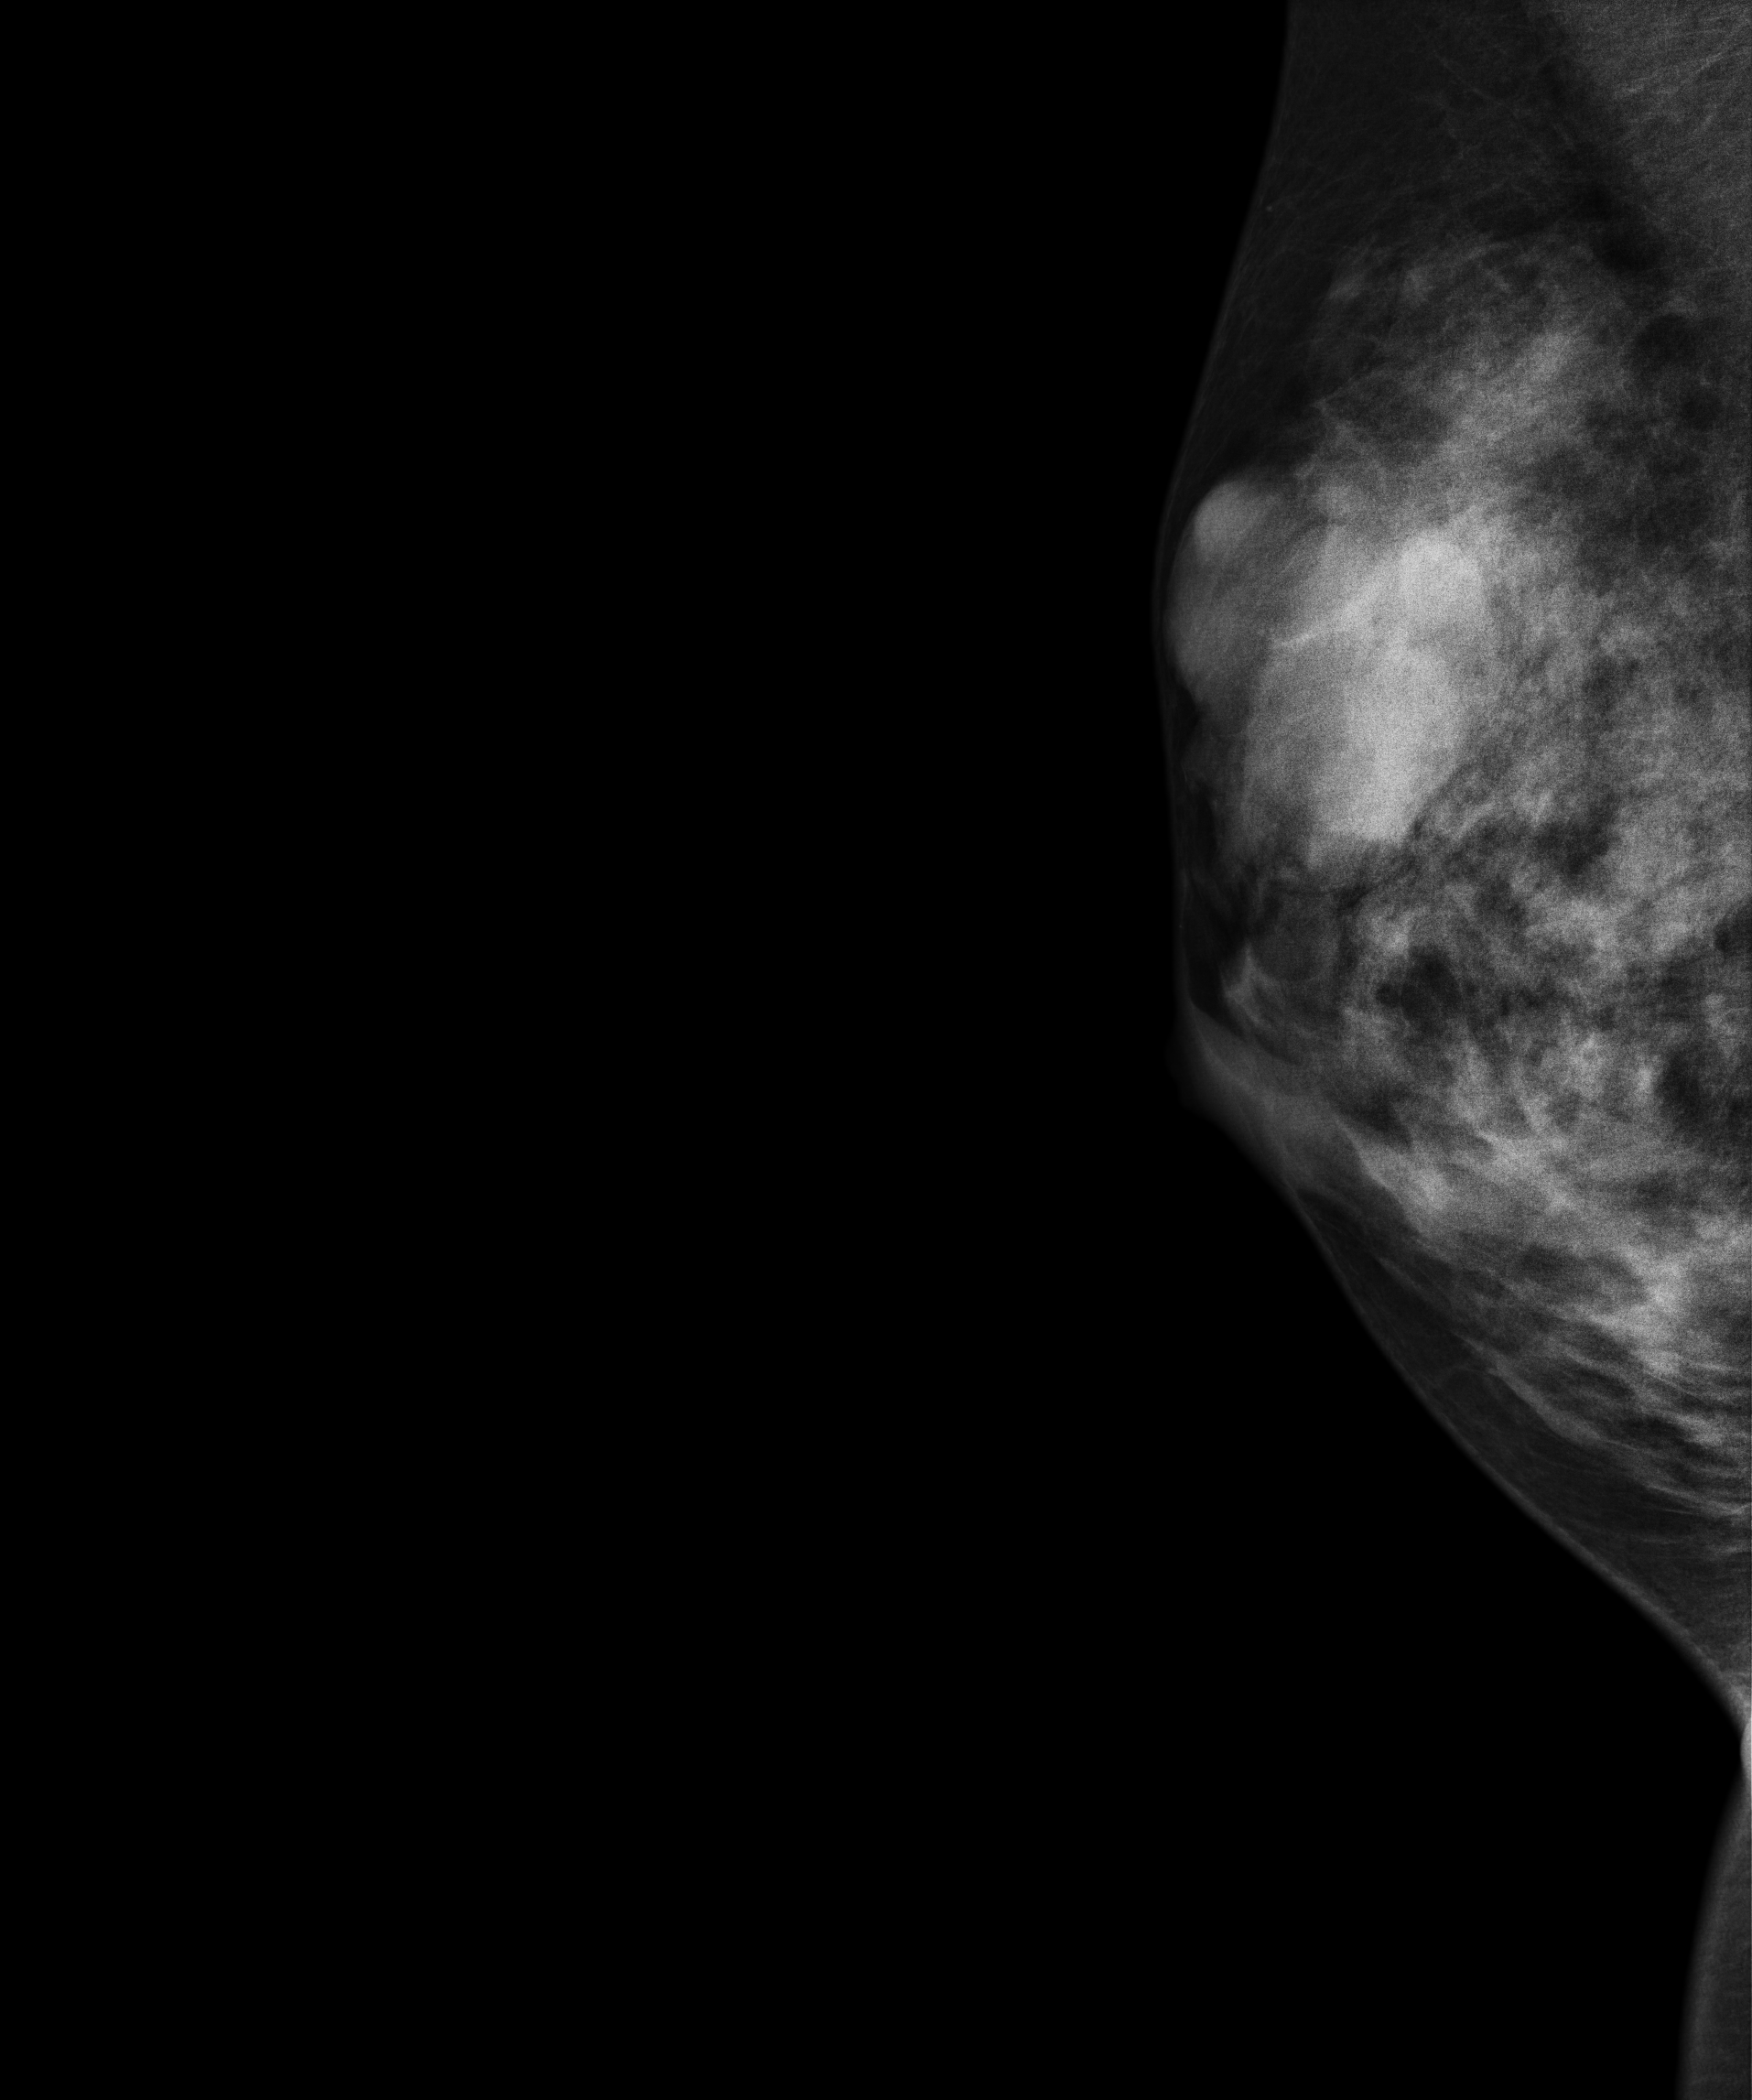
Mammogram — right medio-lateral oblique. 19-year-old patient.
This breast has a mass, histologically confirmed benign.